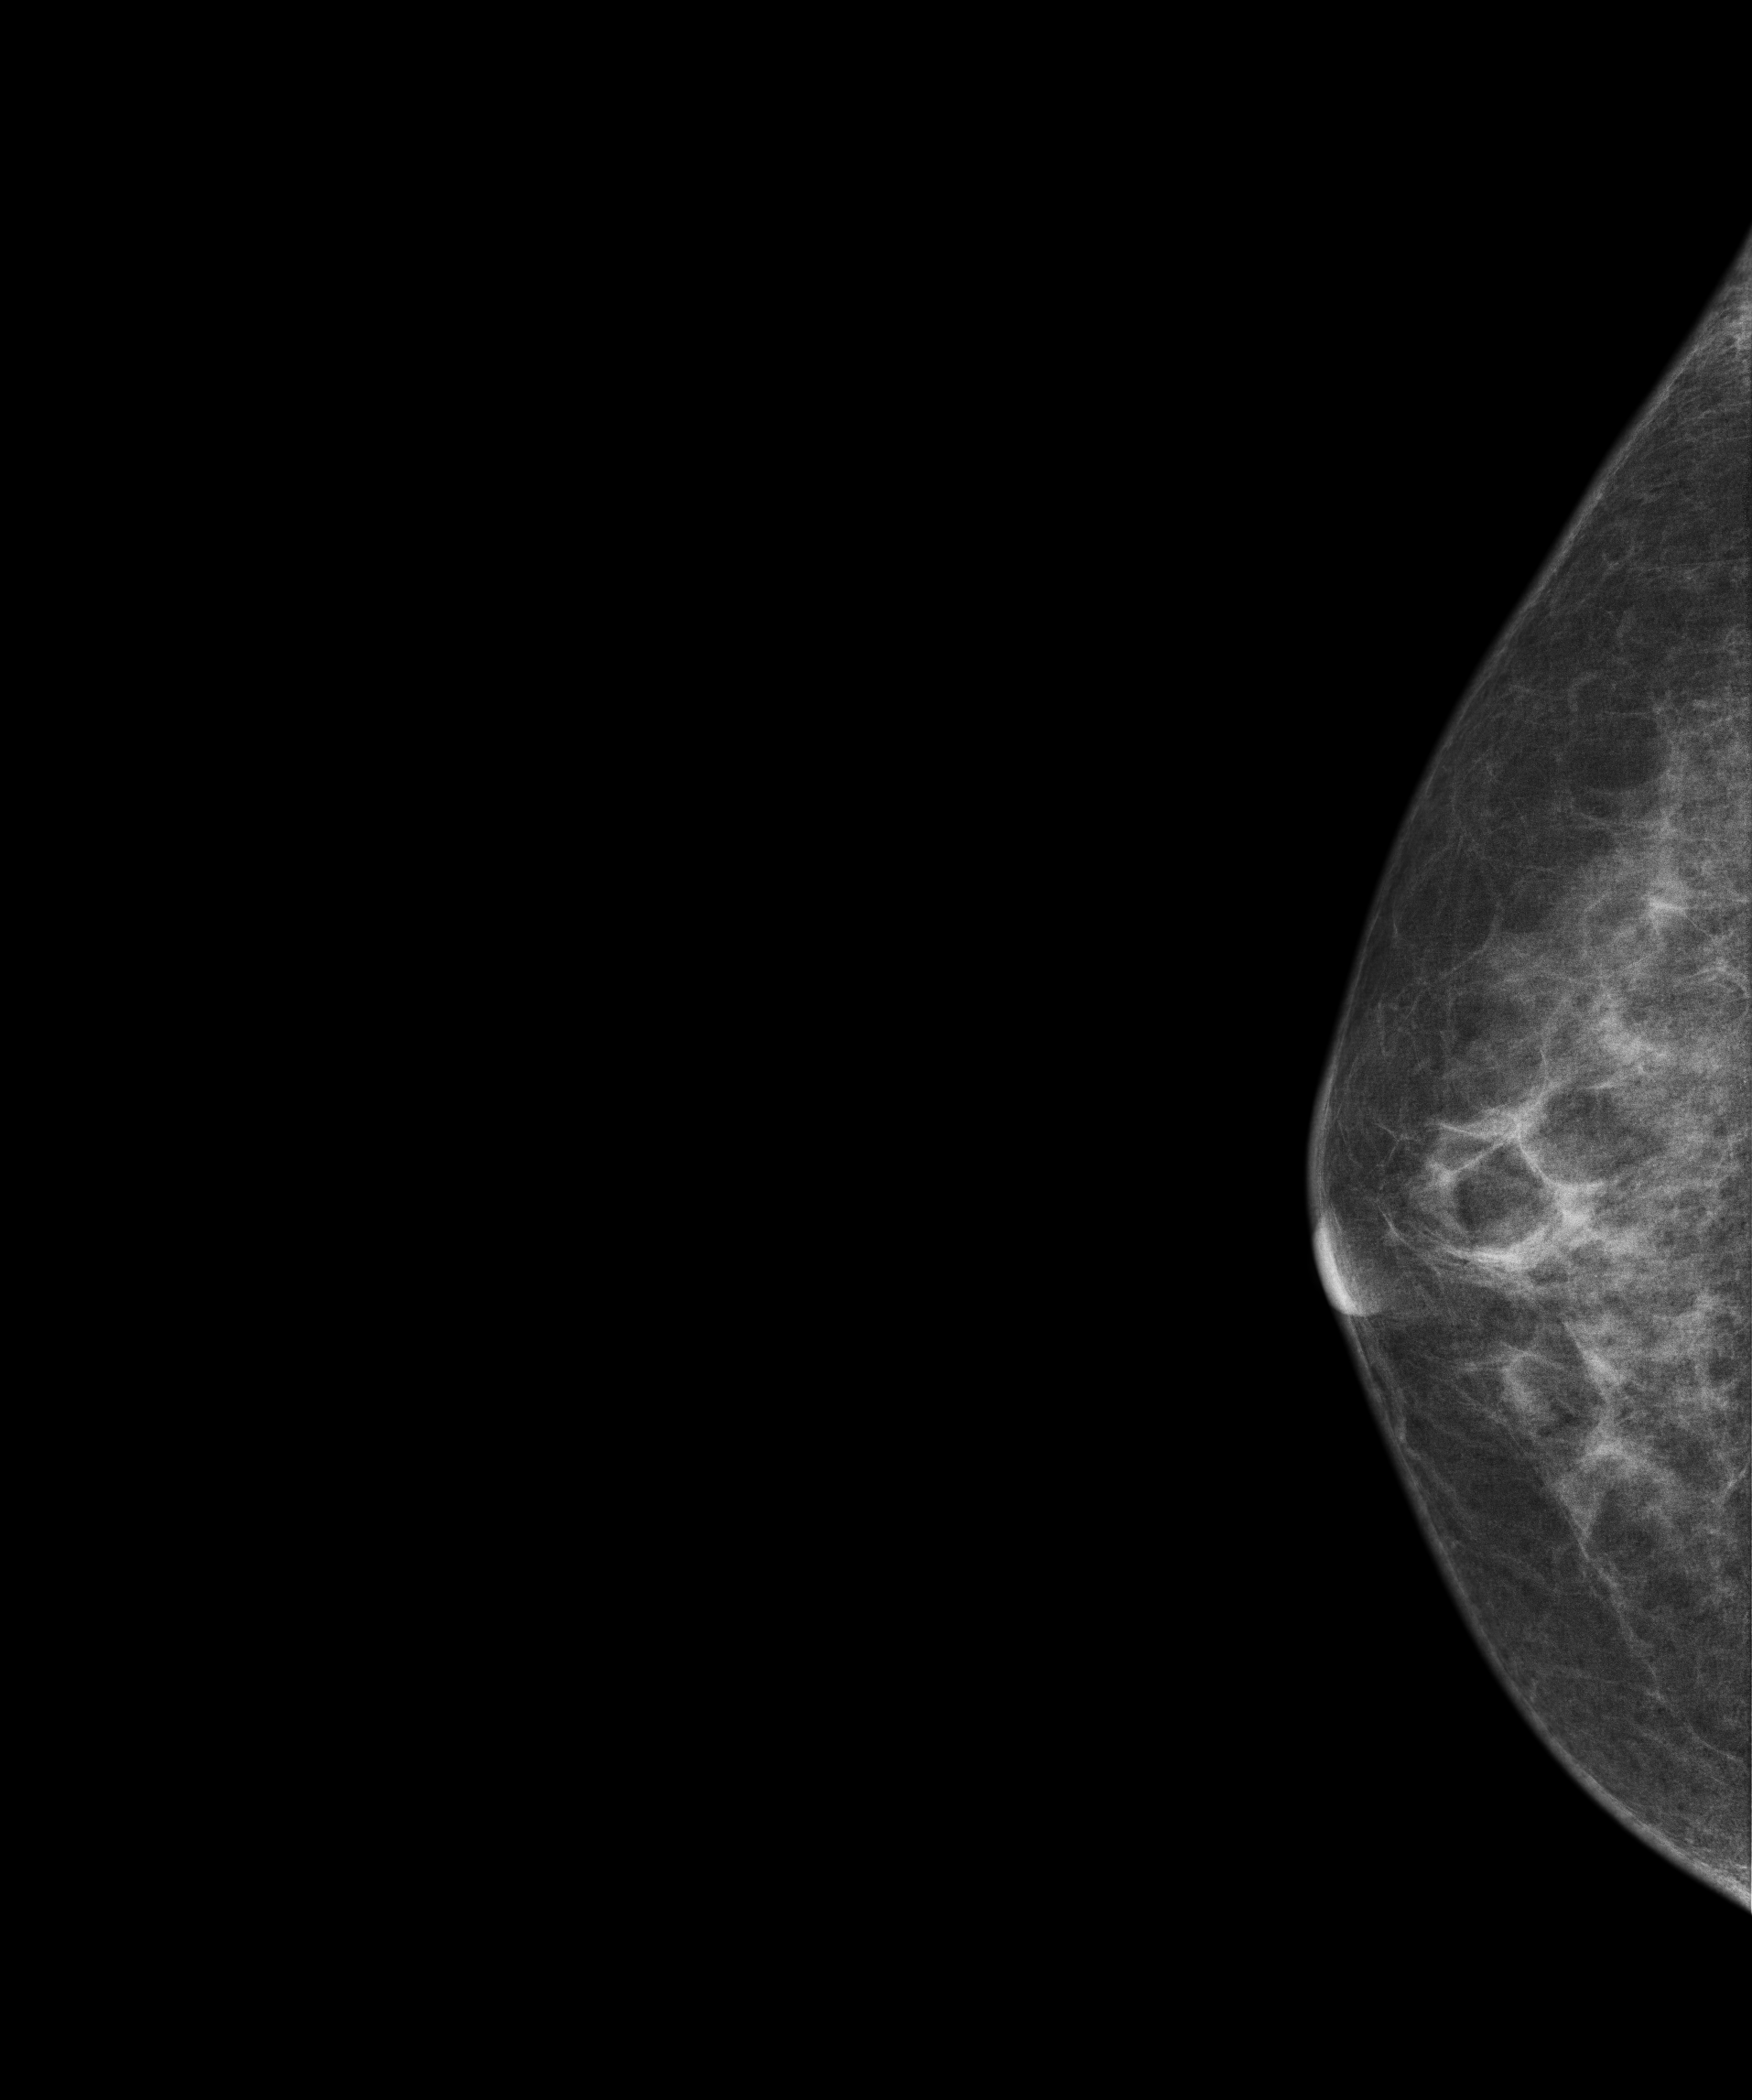
Mammogram — right CC. 50-year-old patient.
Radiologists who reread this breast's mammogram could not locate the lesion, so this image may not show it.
This breast has a mass, histologically confirmed malignant.